Mammogram — left CC. Patient age 38.
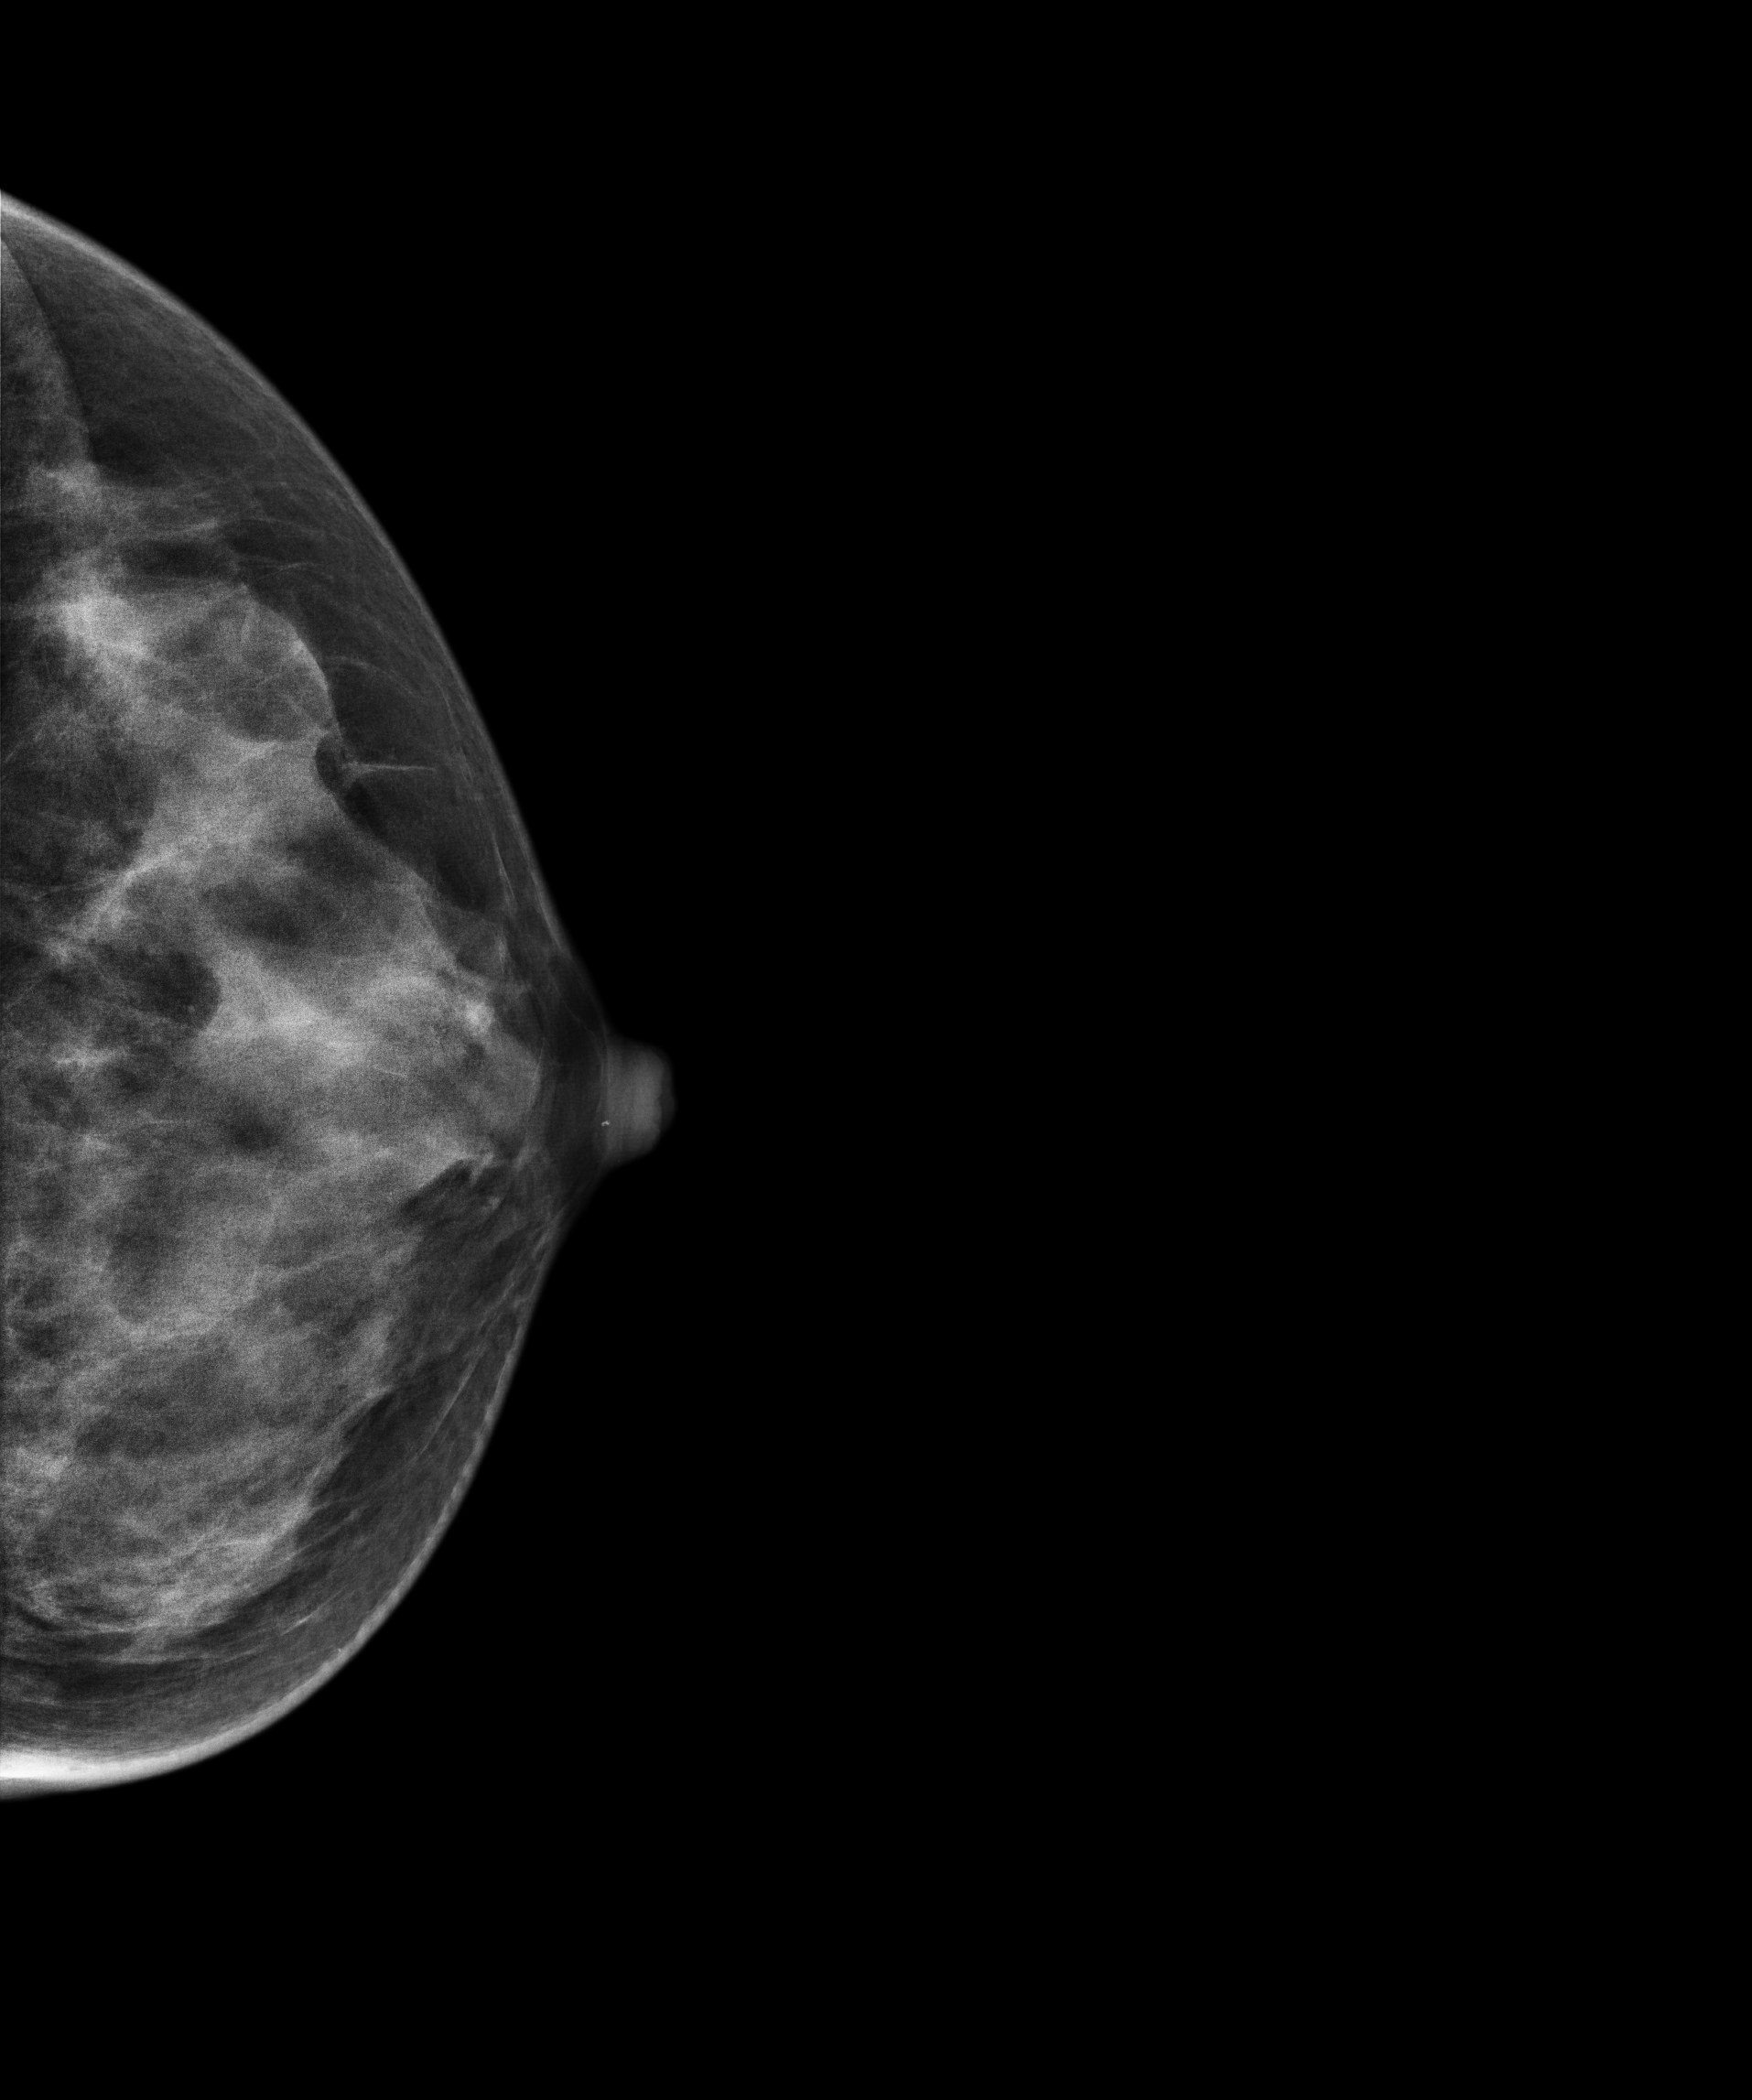
Contralateral breast — no documented abnormality on this side.